Mammogram, right breast, CC view. Patient age 48.
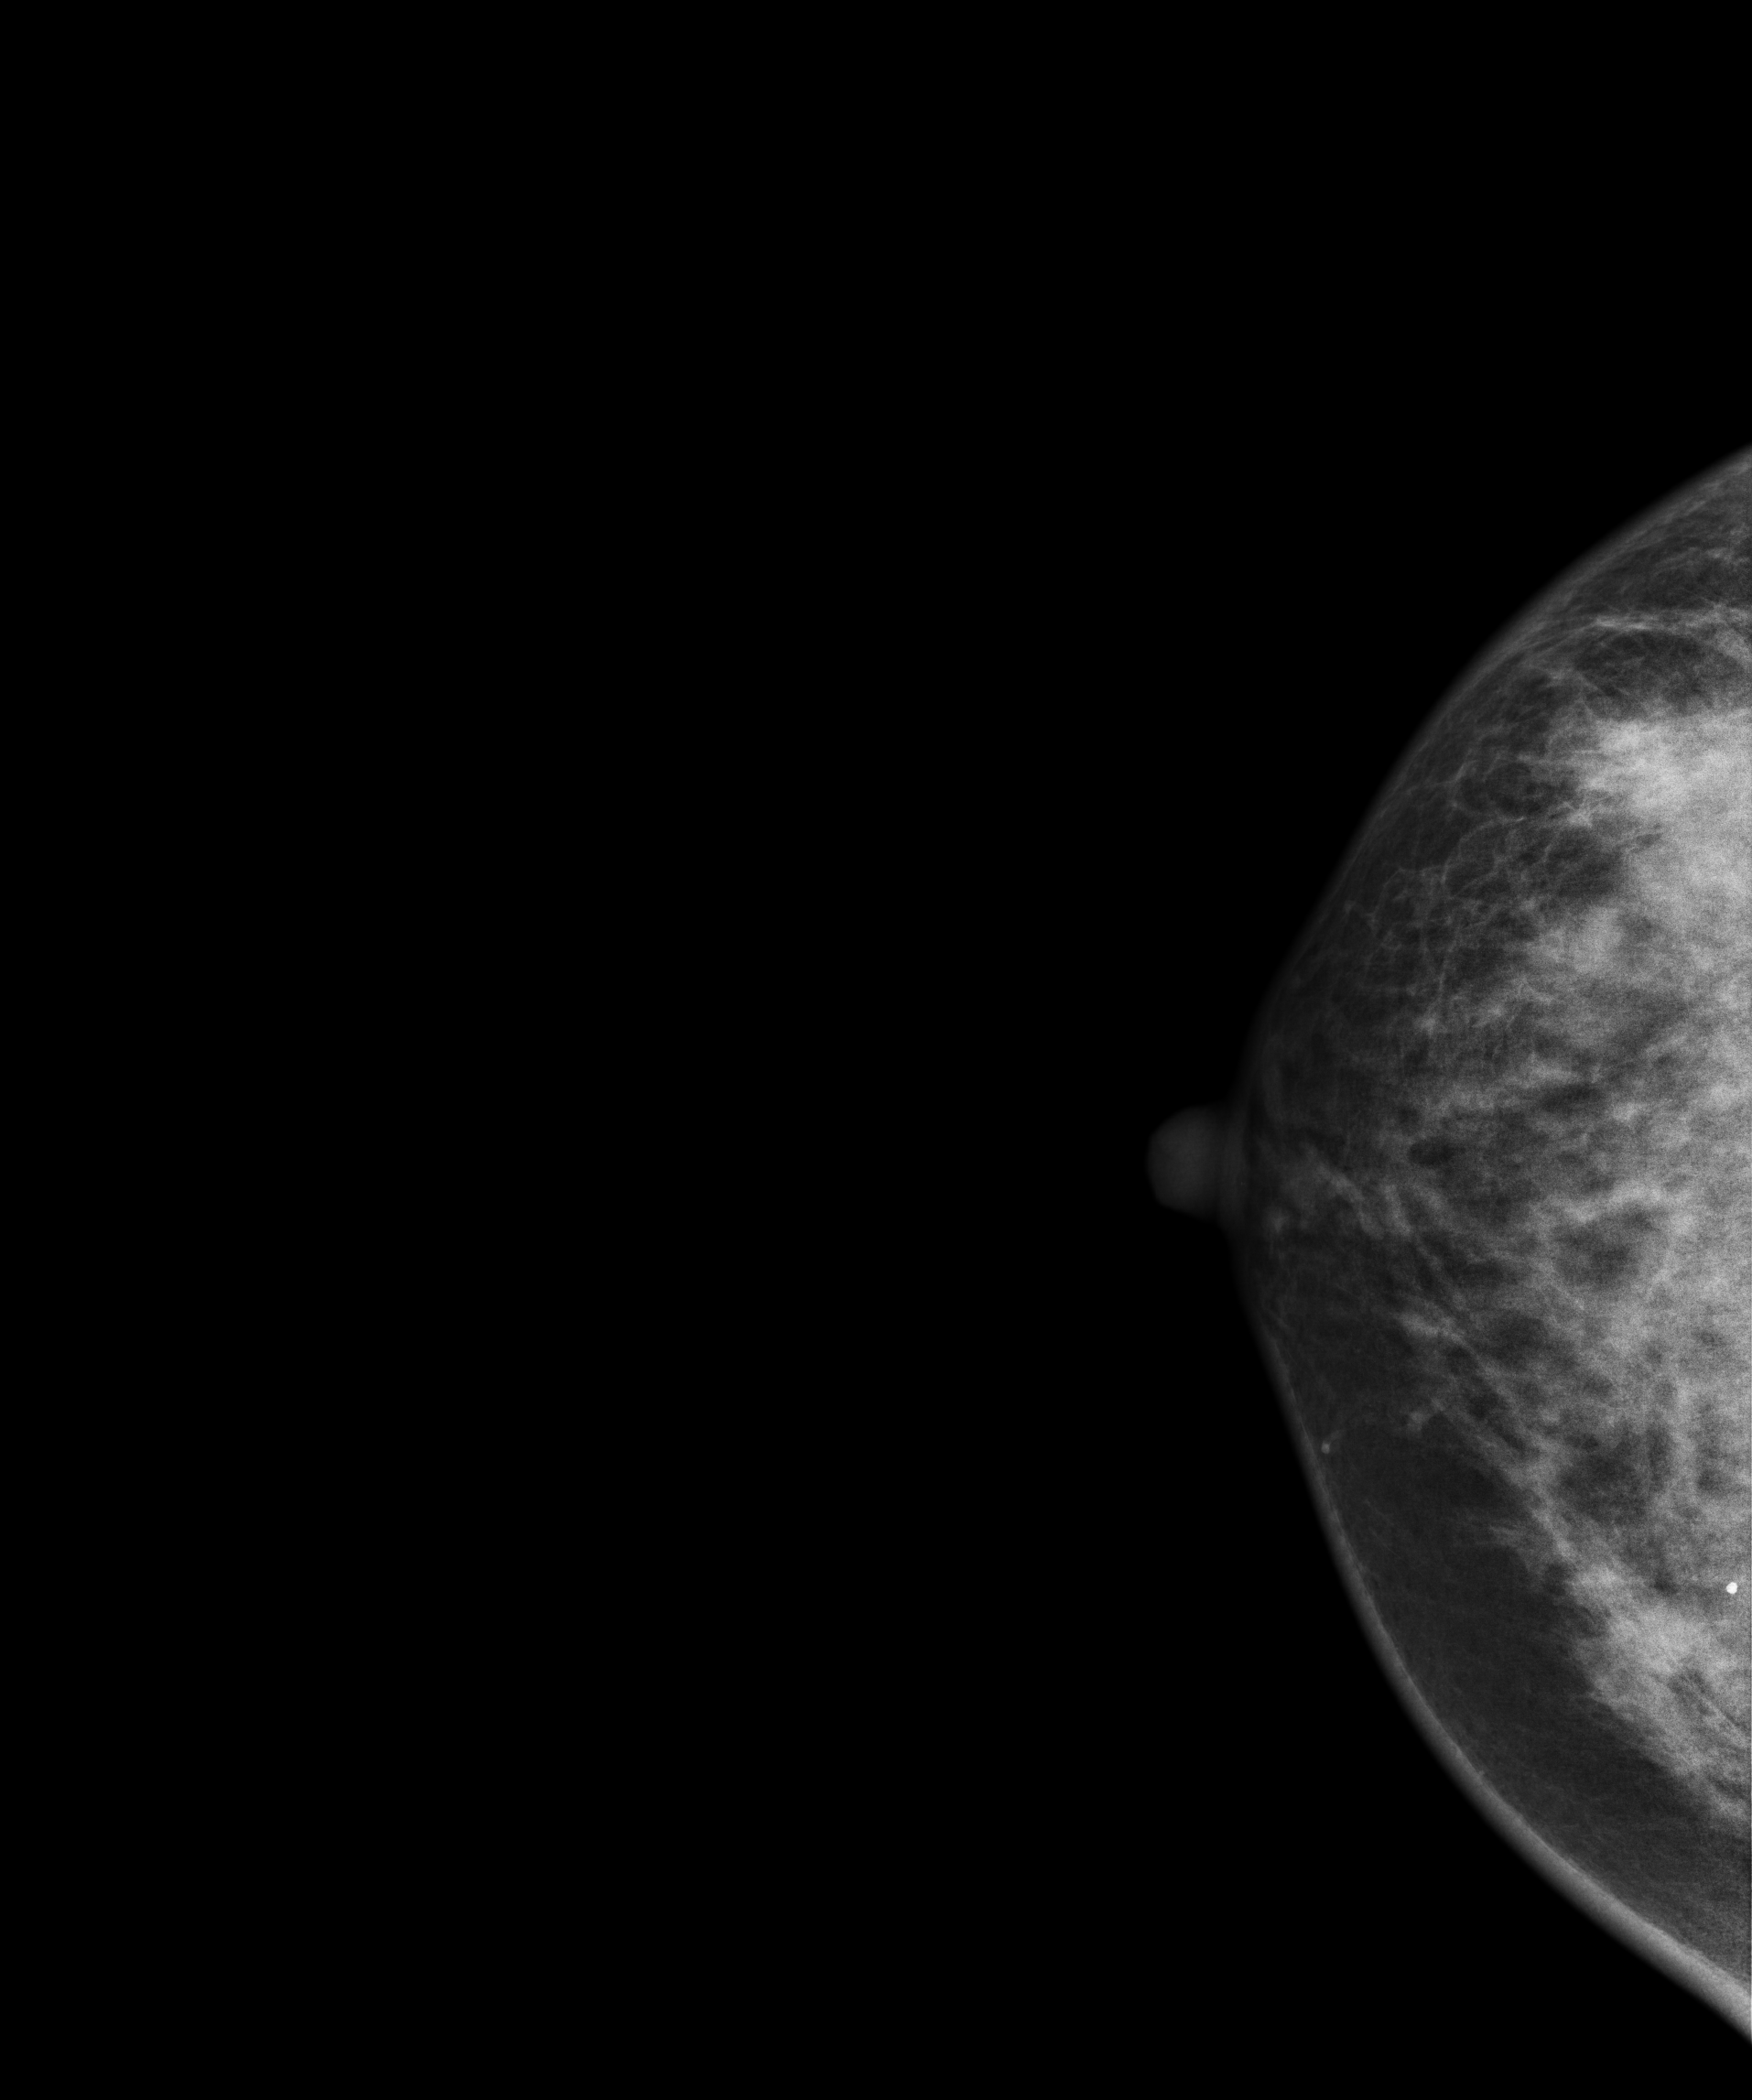
Contralateral breast — no documented abnormality on this side.